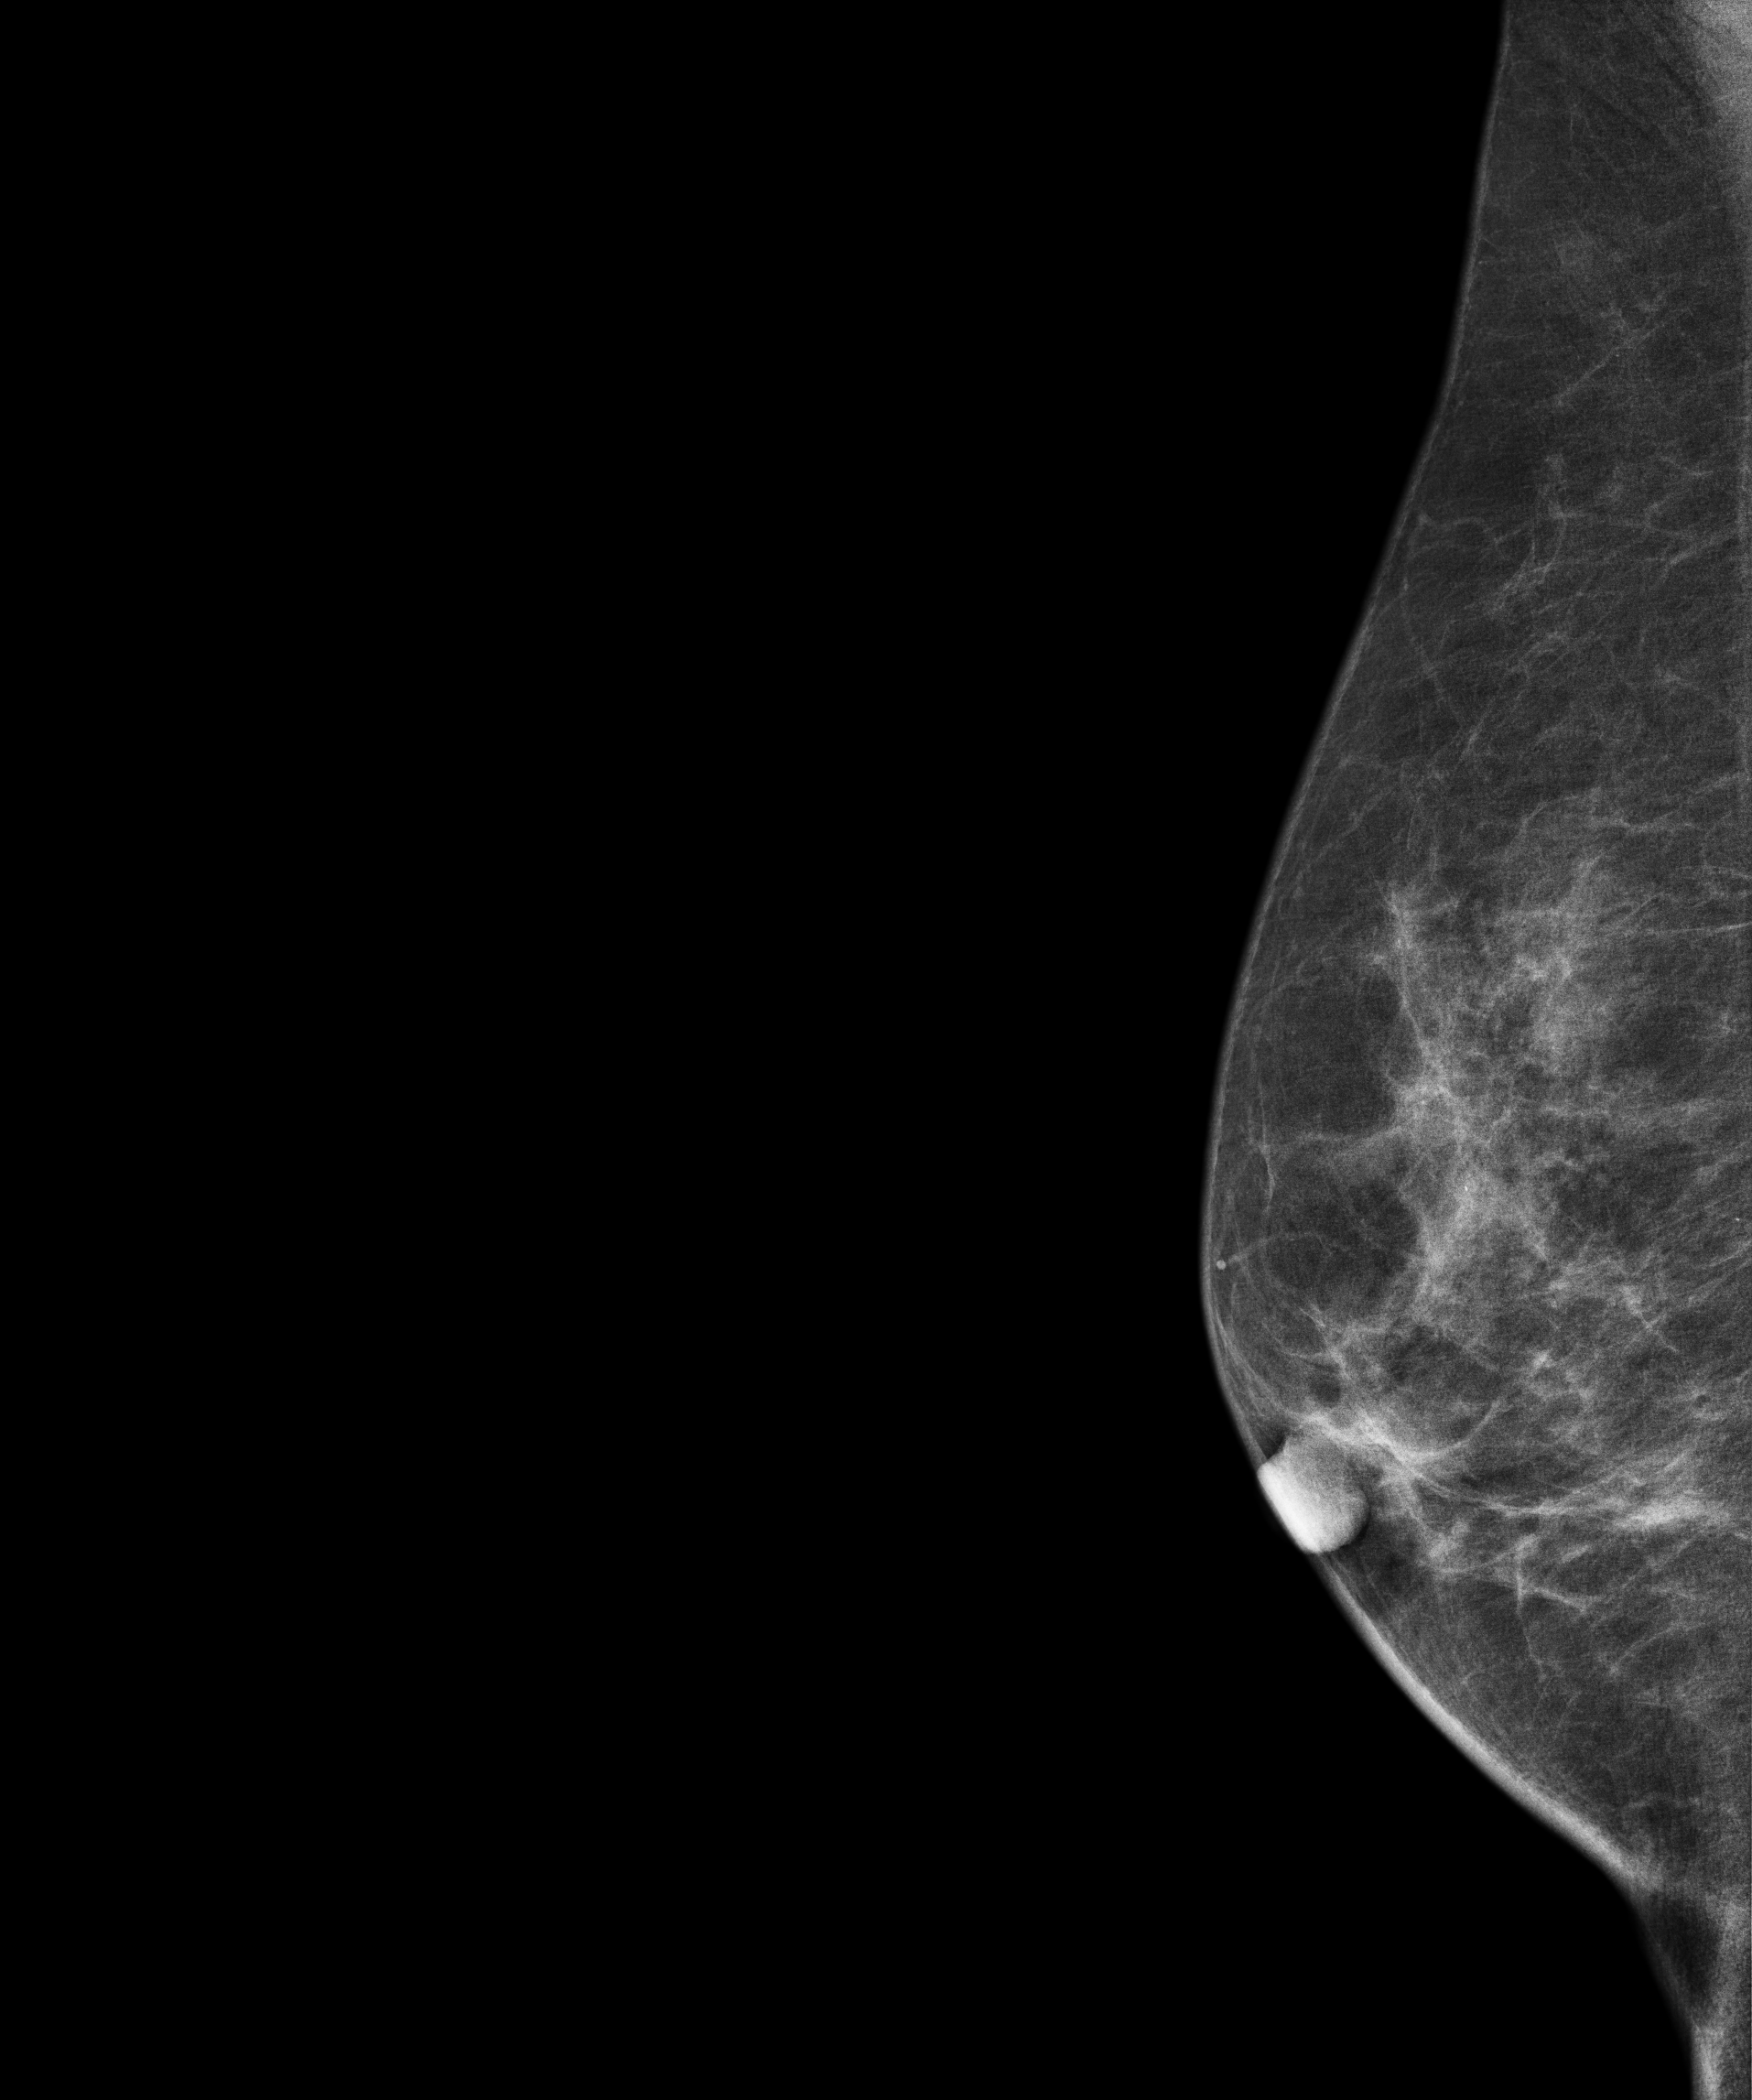
Digital mammography. Right breast, MLO projection. 56 y/o patient.
Contralateral breast — no documented abnormality on this side.